Digital mammography. Left breast, MLO projection. Patient age 33.
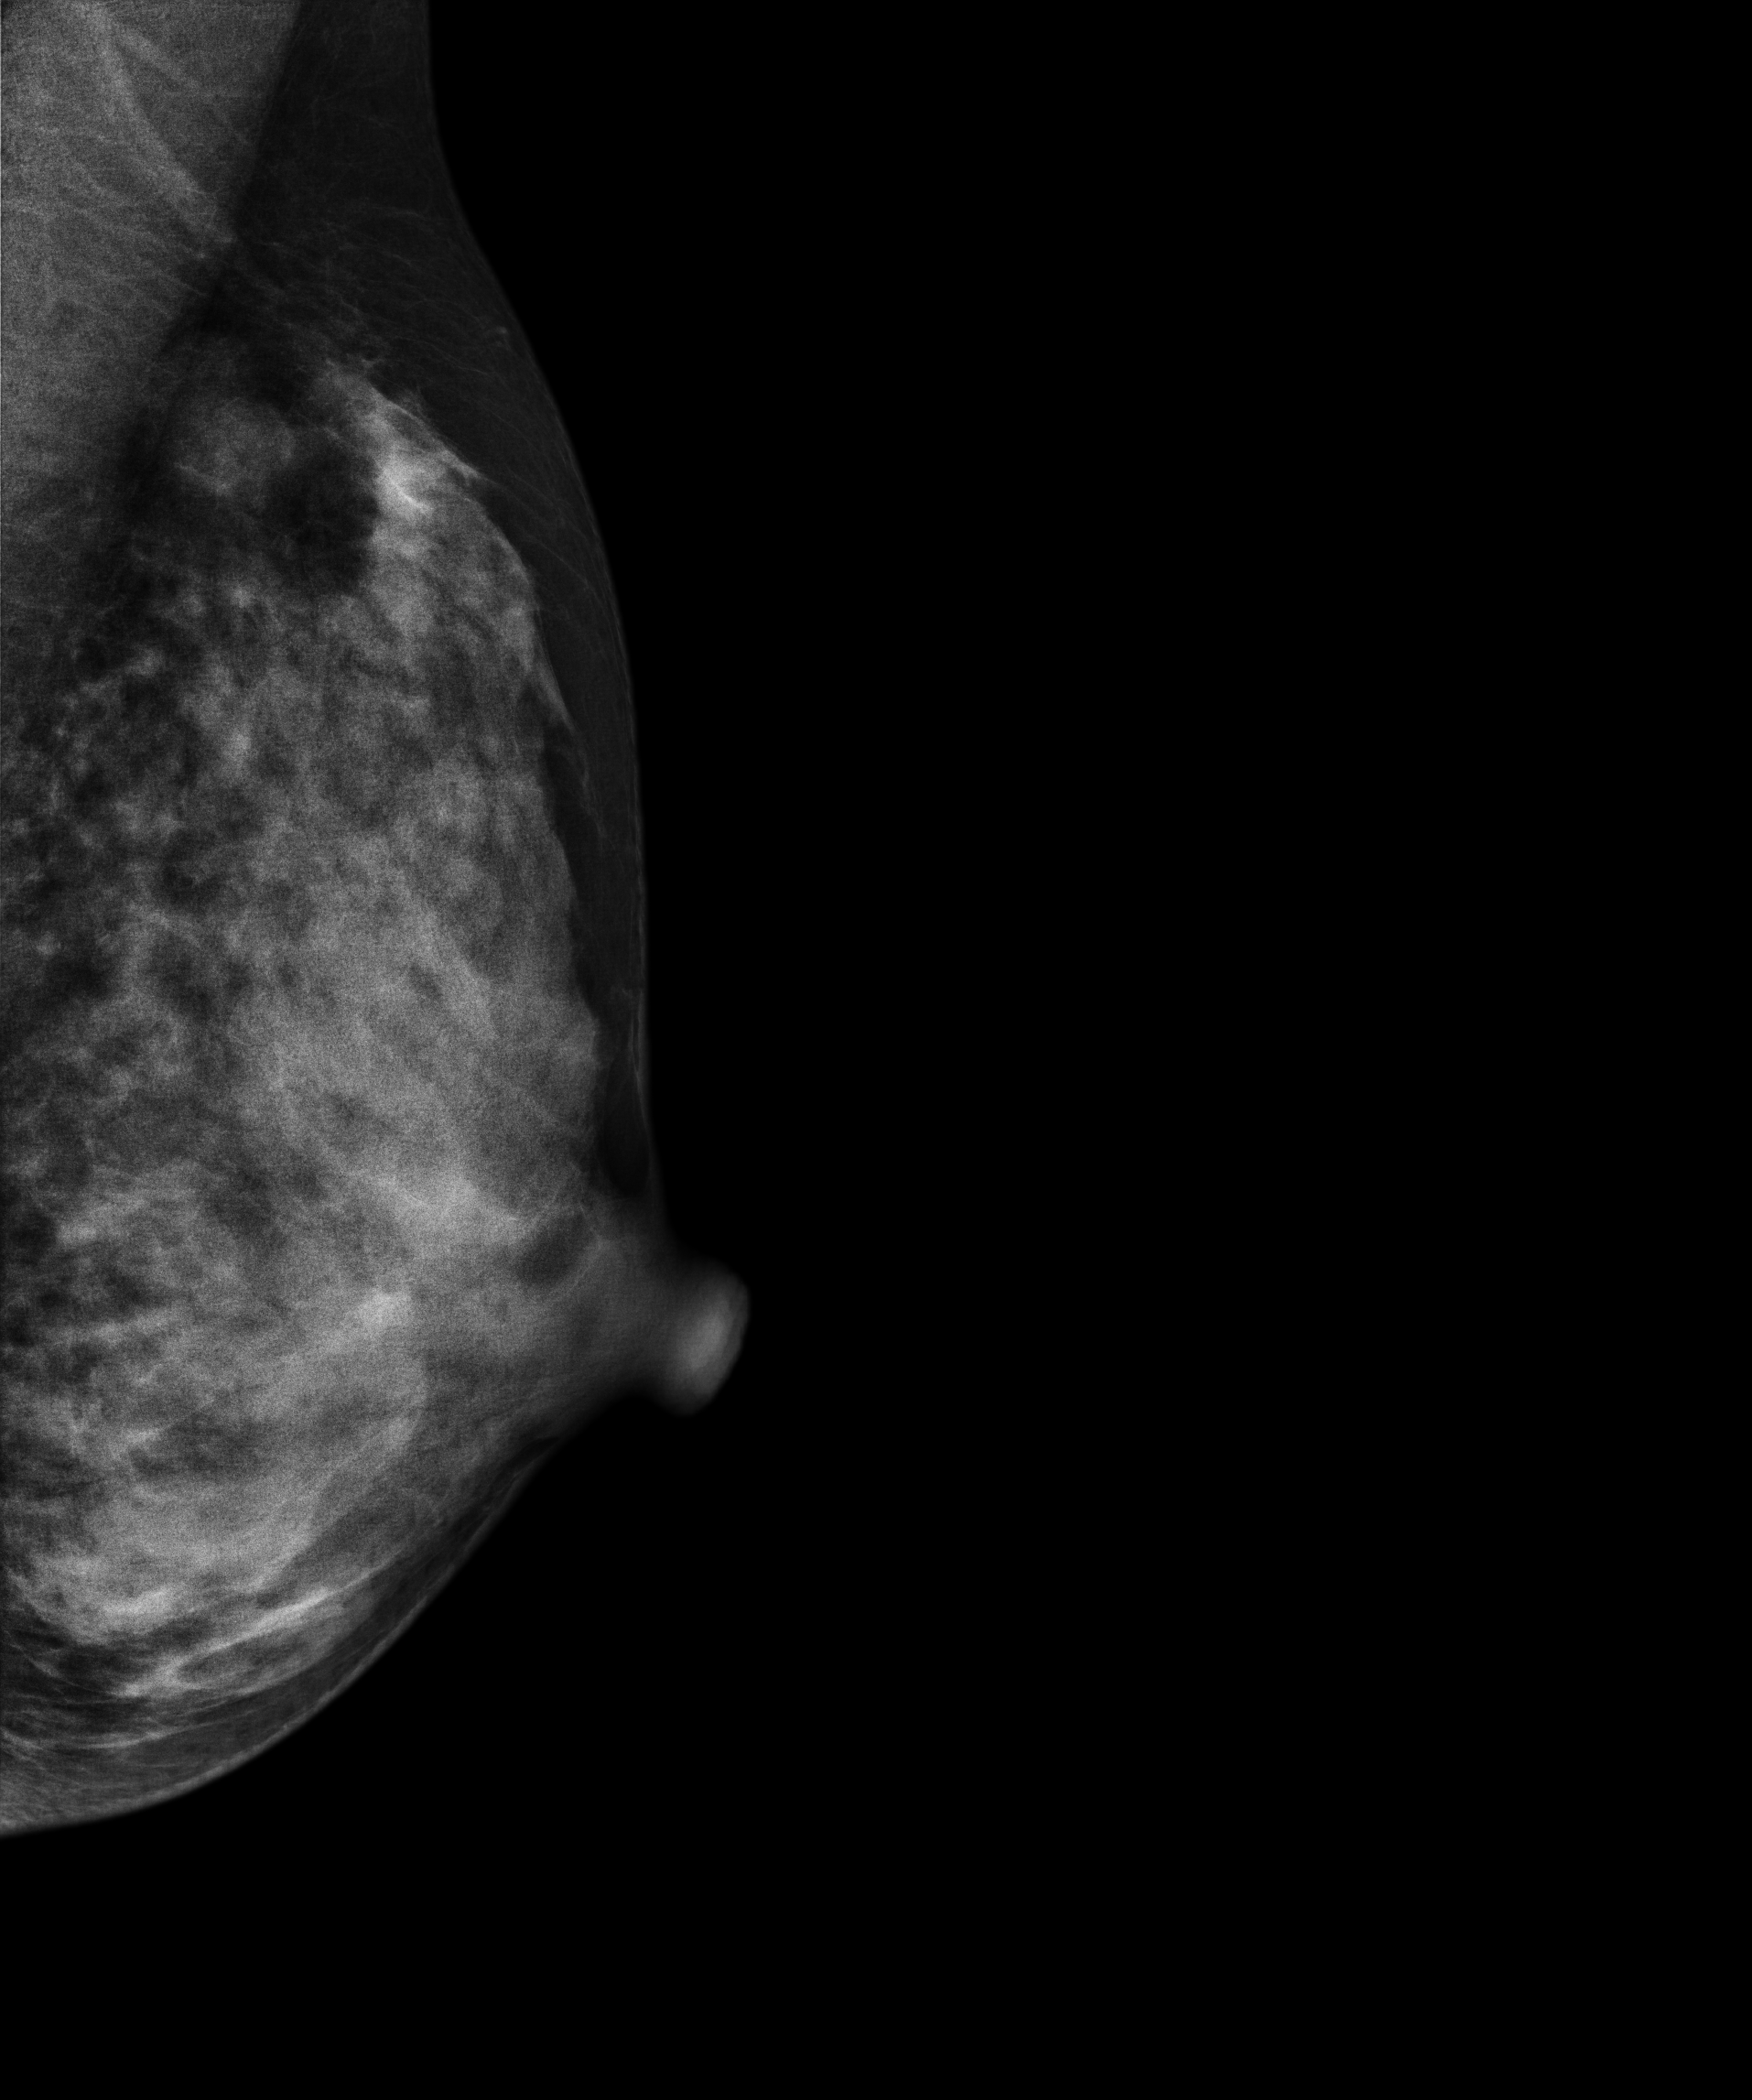
Contralateral breast — no documented abnormality on this side.